Mammogram — left CC. 47 y/o patient.
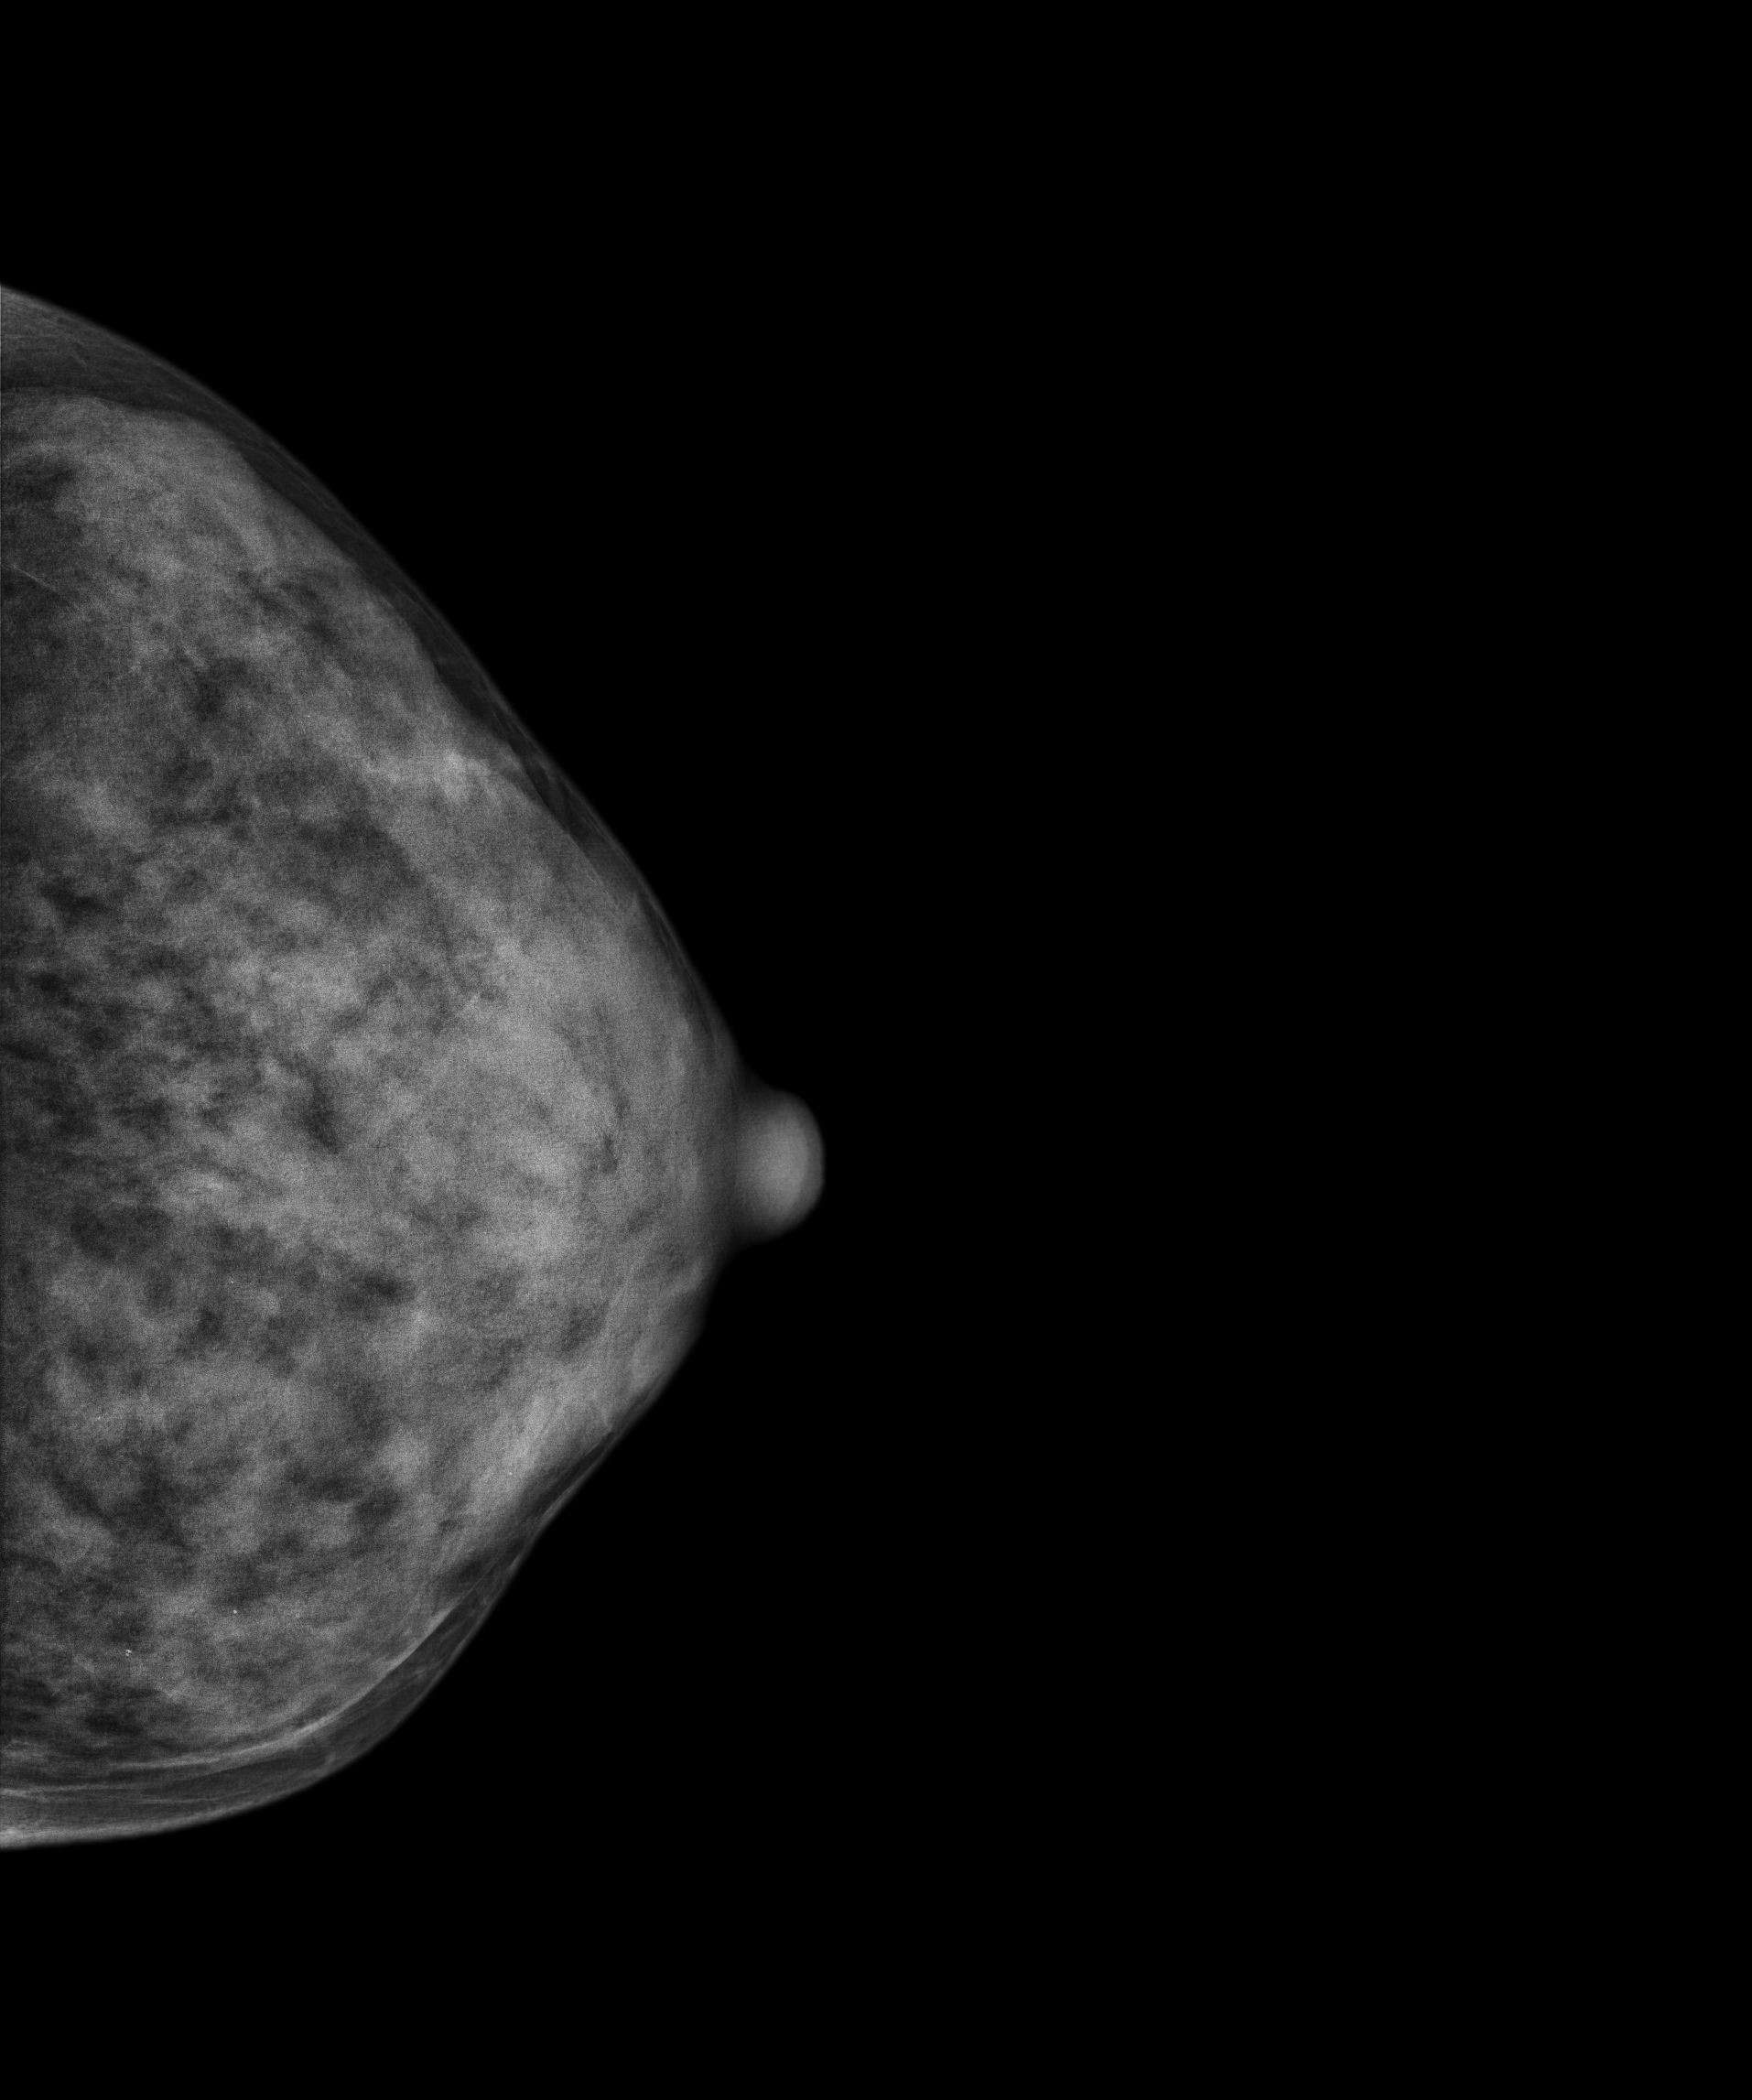
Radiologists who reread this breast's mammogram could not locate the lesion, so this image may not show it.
This breast has a mass, pathology-confirmed benign.